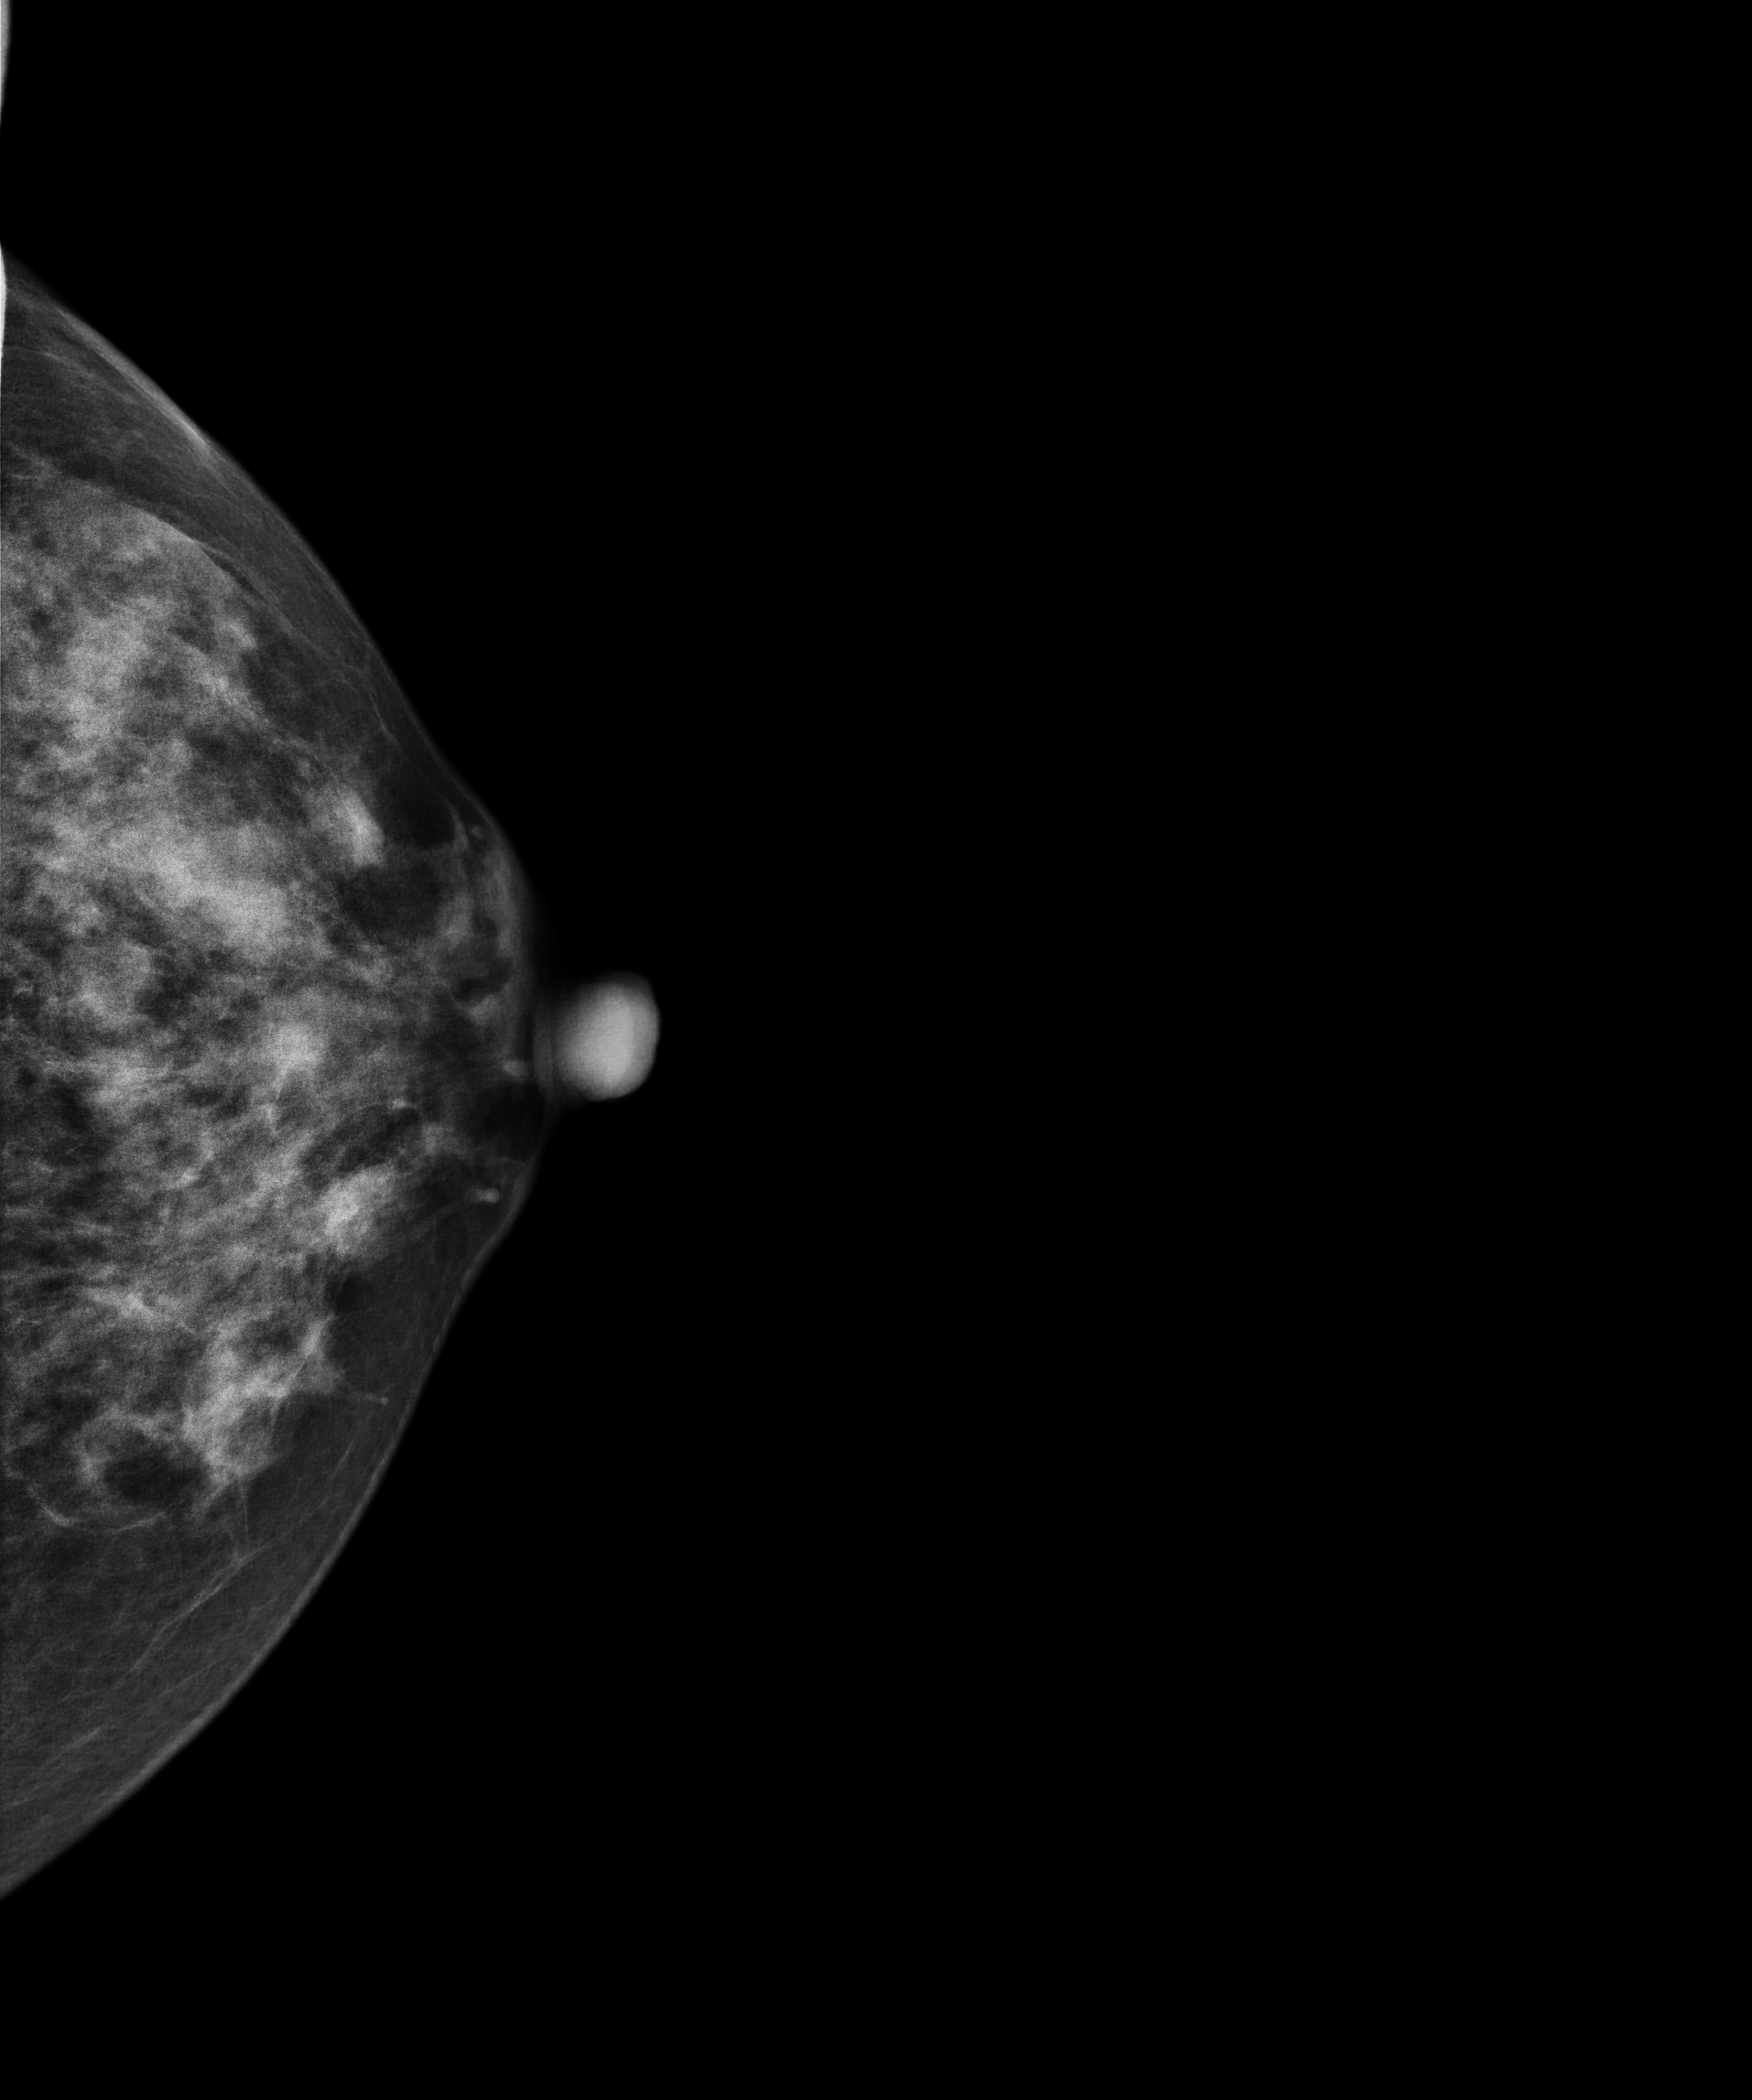
Mammogram, left breast, CC view. Patient age 49.
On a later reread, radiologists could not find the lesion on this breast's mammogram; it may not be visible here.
This breast has a mass, pathology-confirmed benign.